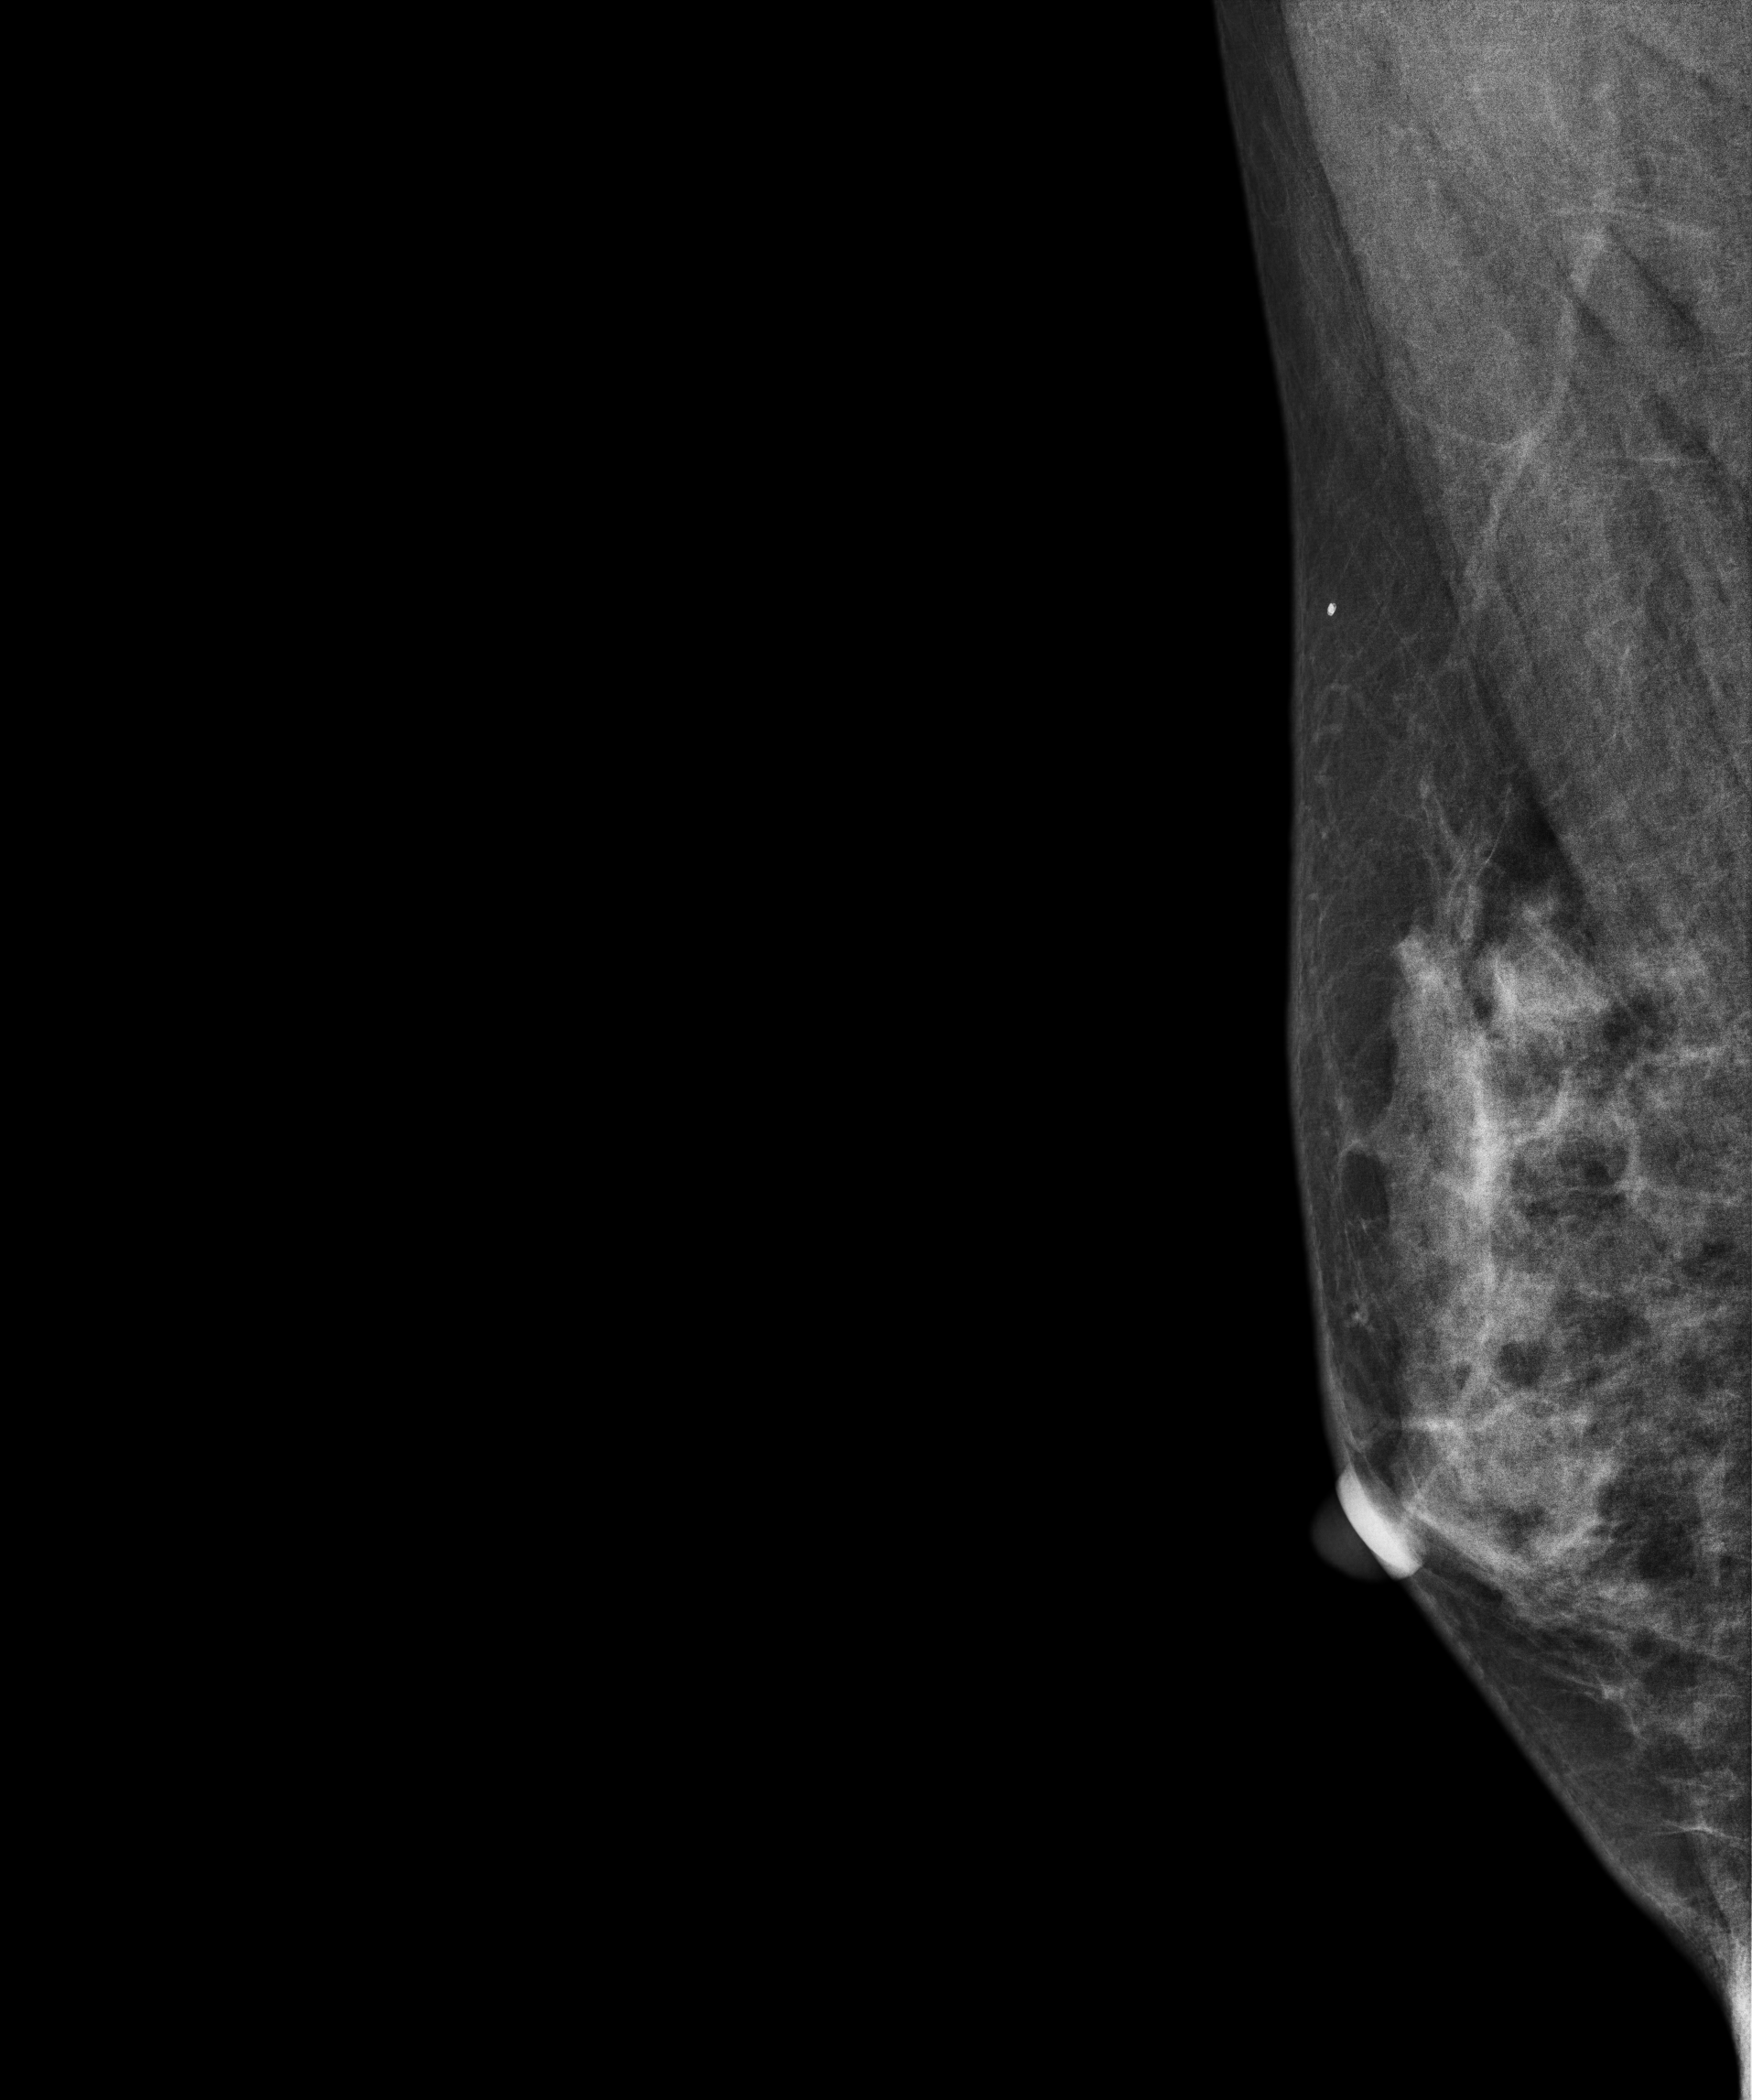
Digital mammography. Right breast, medio-lateral oblique projection. 58 y/o patient.
Contralateral breast — no documented abnormality on this side.